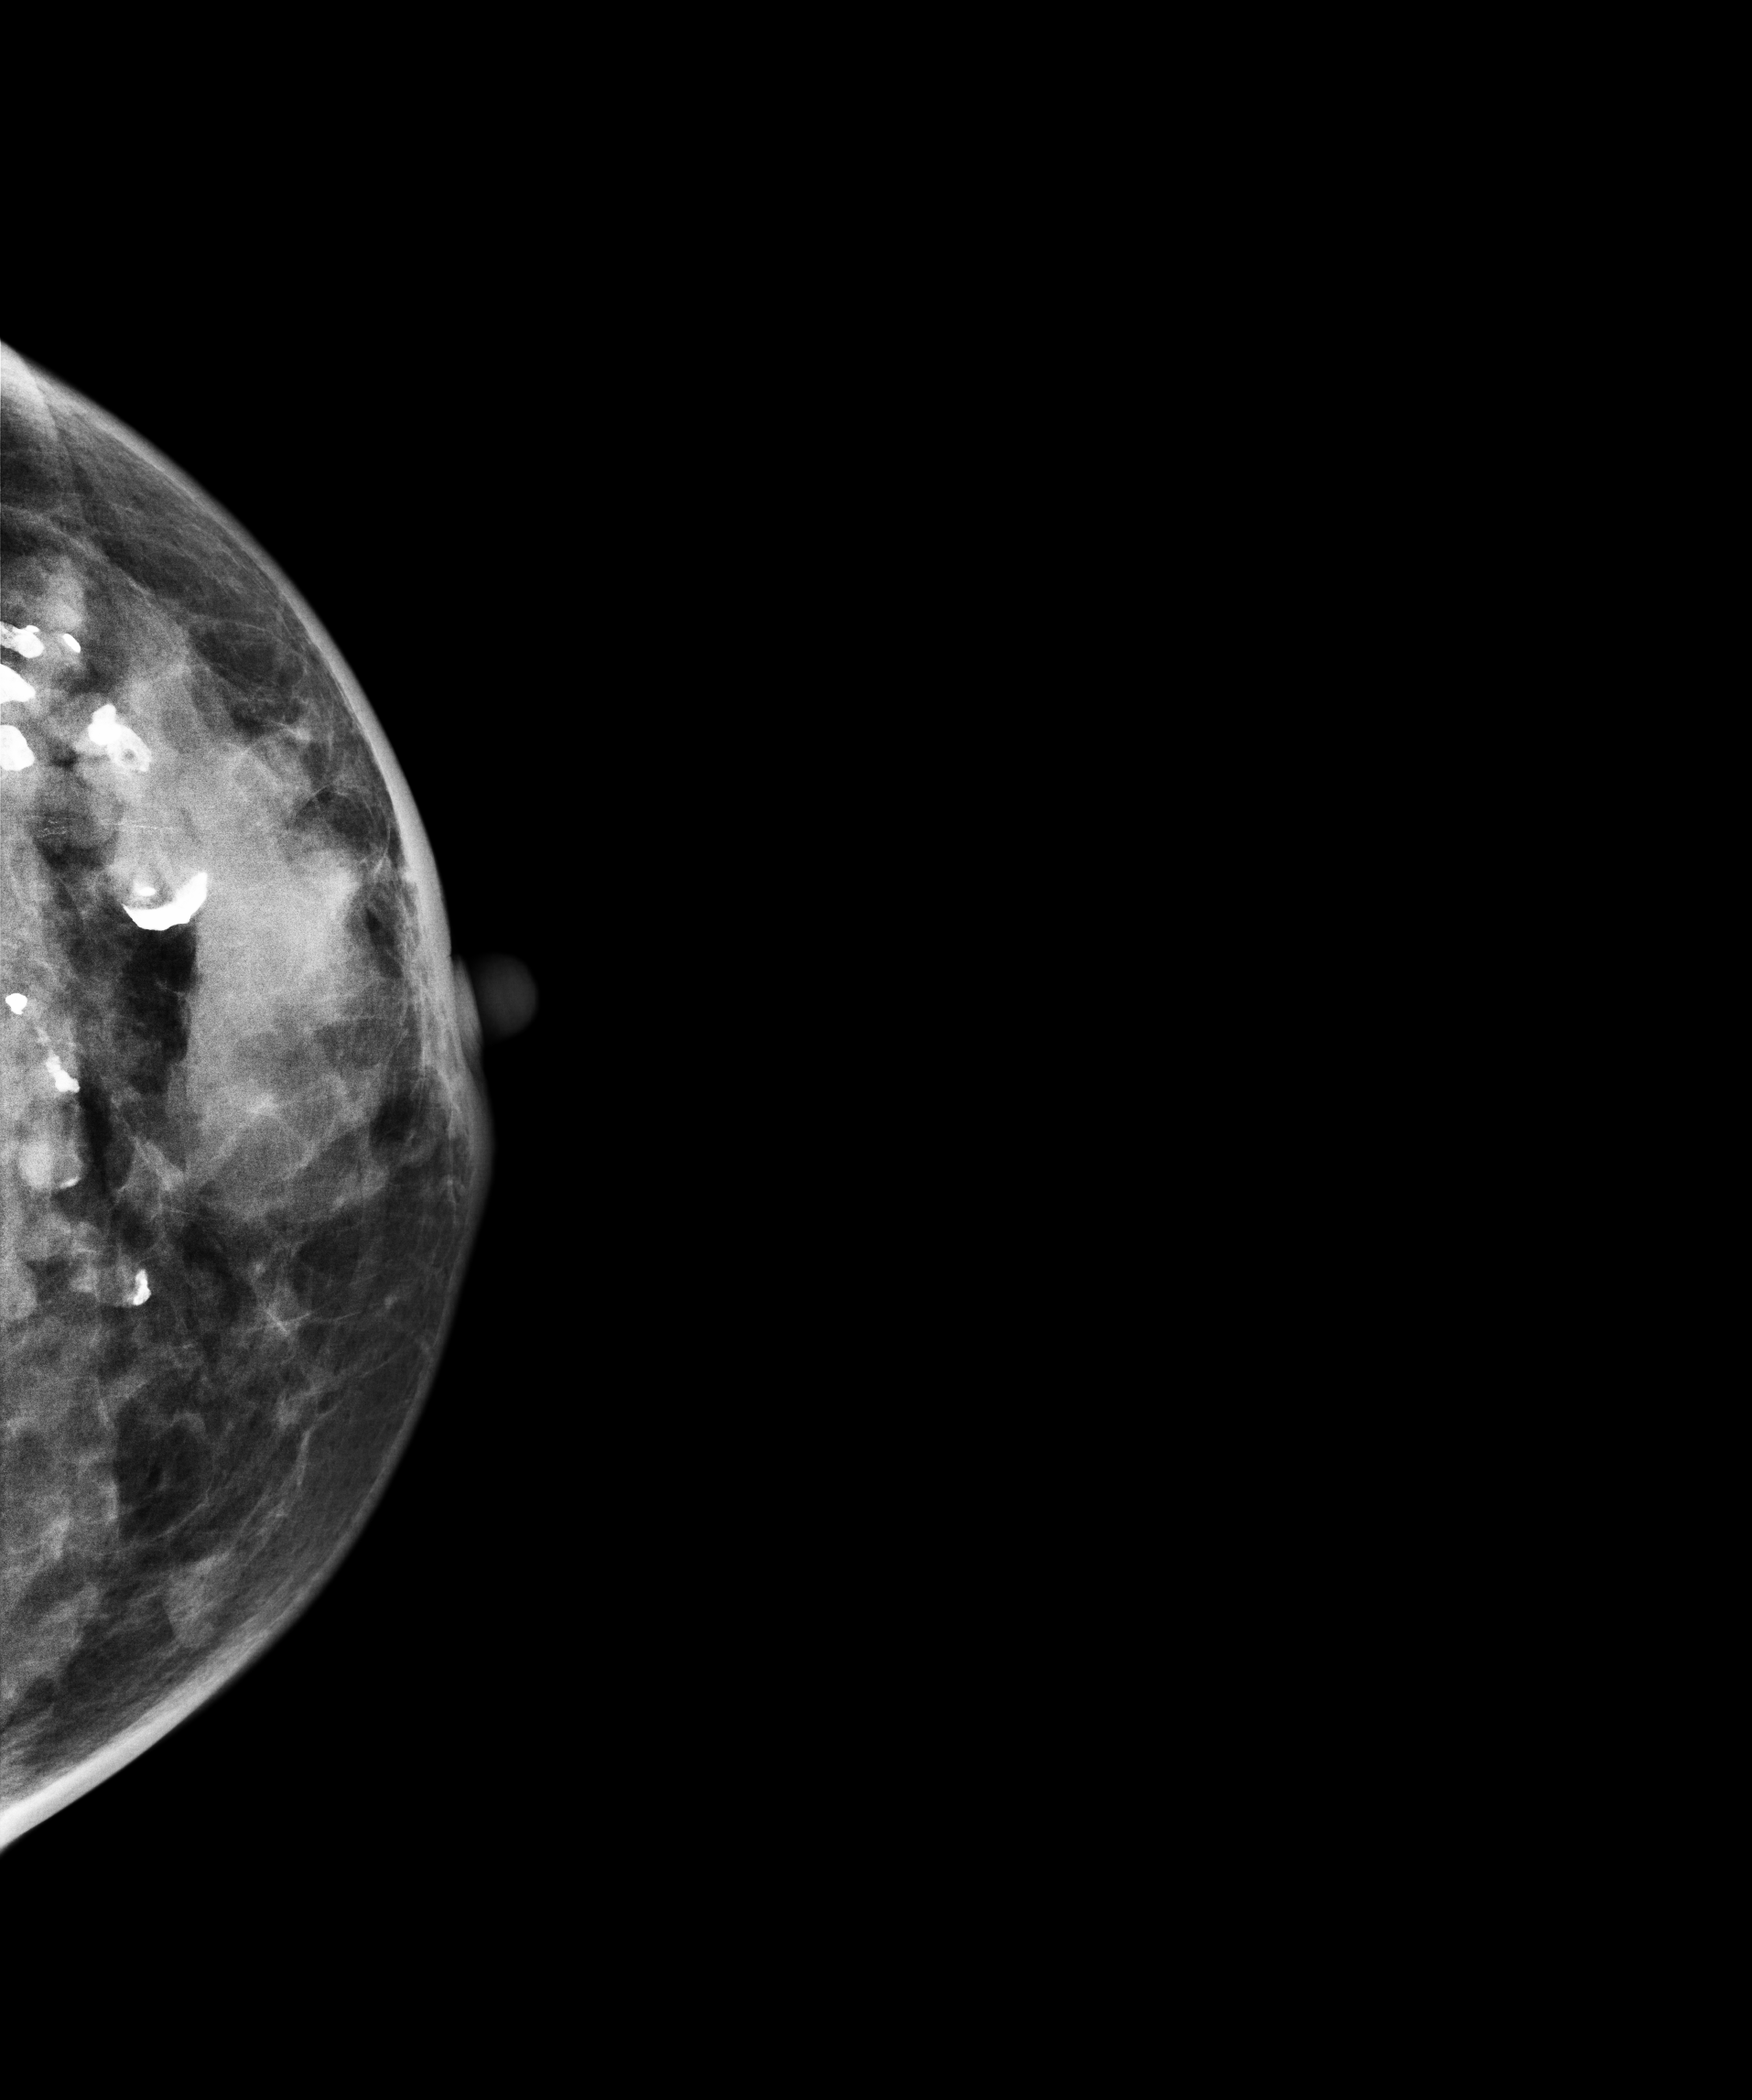
Mammogram, left breast, CC view. Patient age 47.
This breast has a mass and calcifications, biopsy-proven malignant. Molecular subtype: luminal B.